Mammogram, right breast, medio-lateral oblique view. 60-year-old patient.
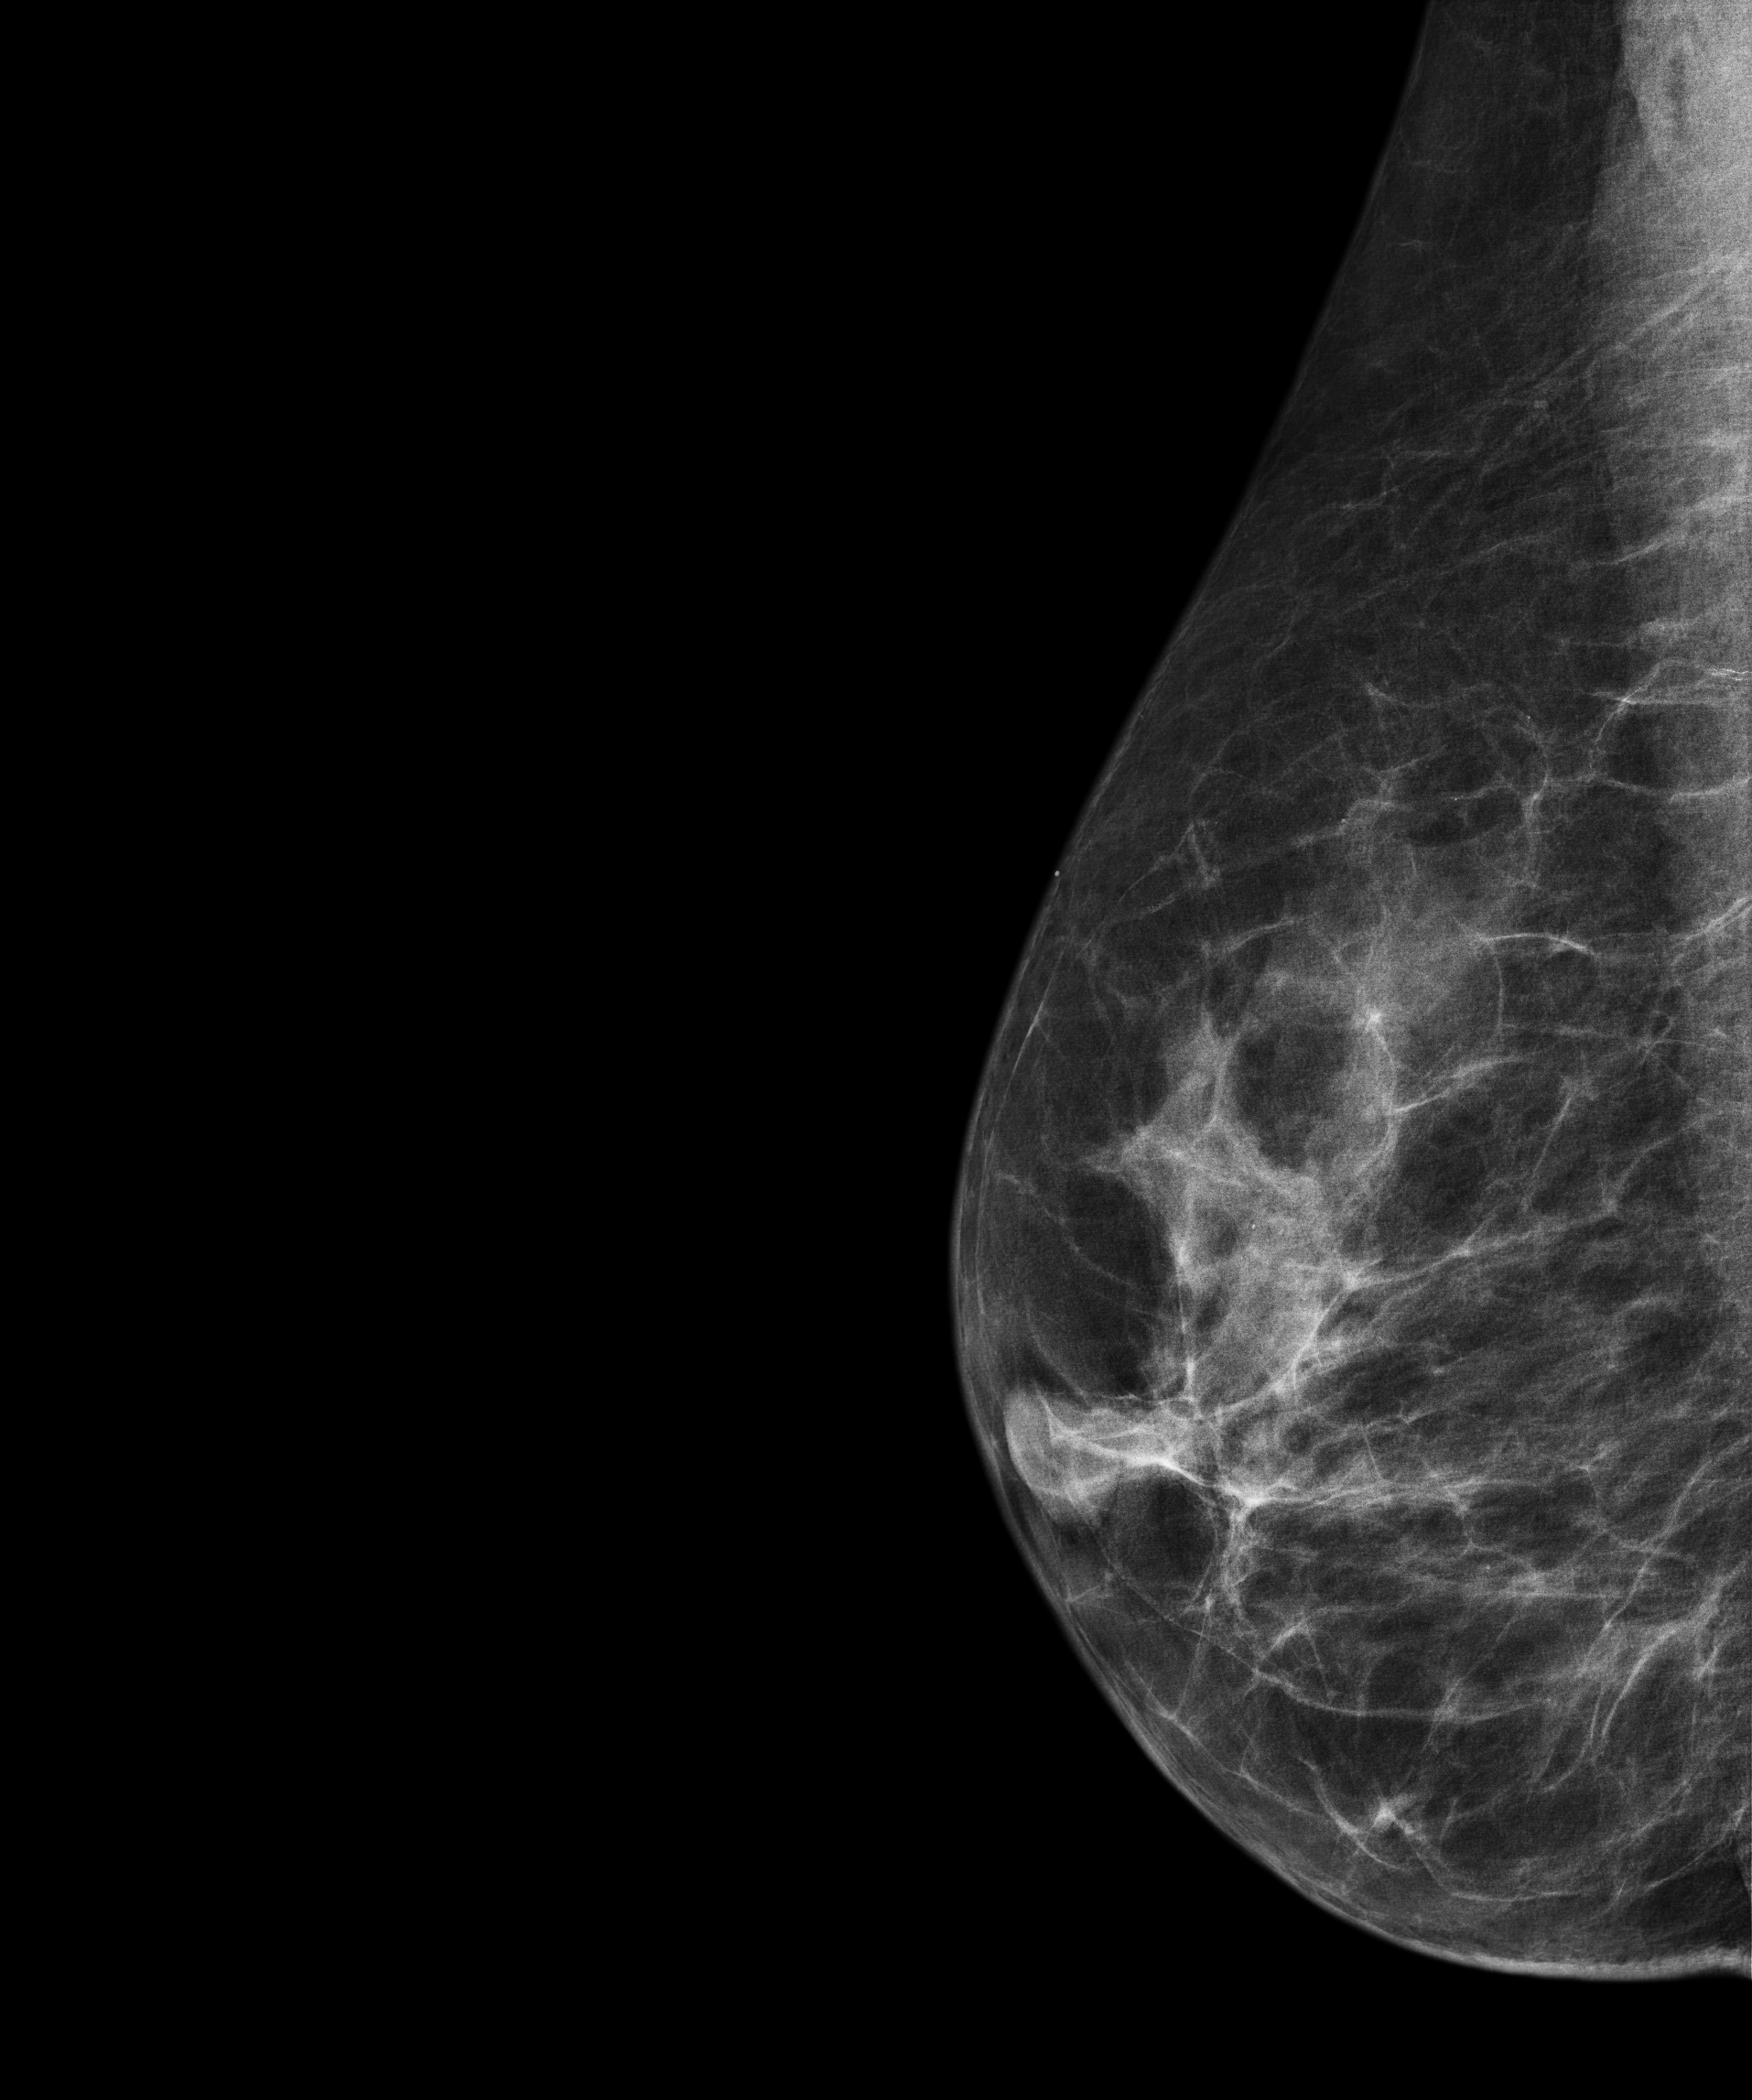
Contralateral breast — no documented abnormality on this side.